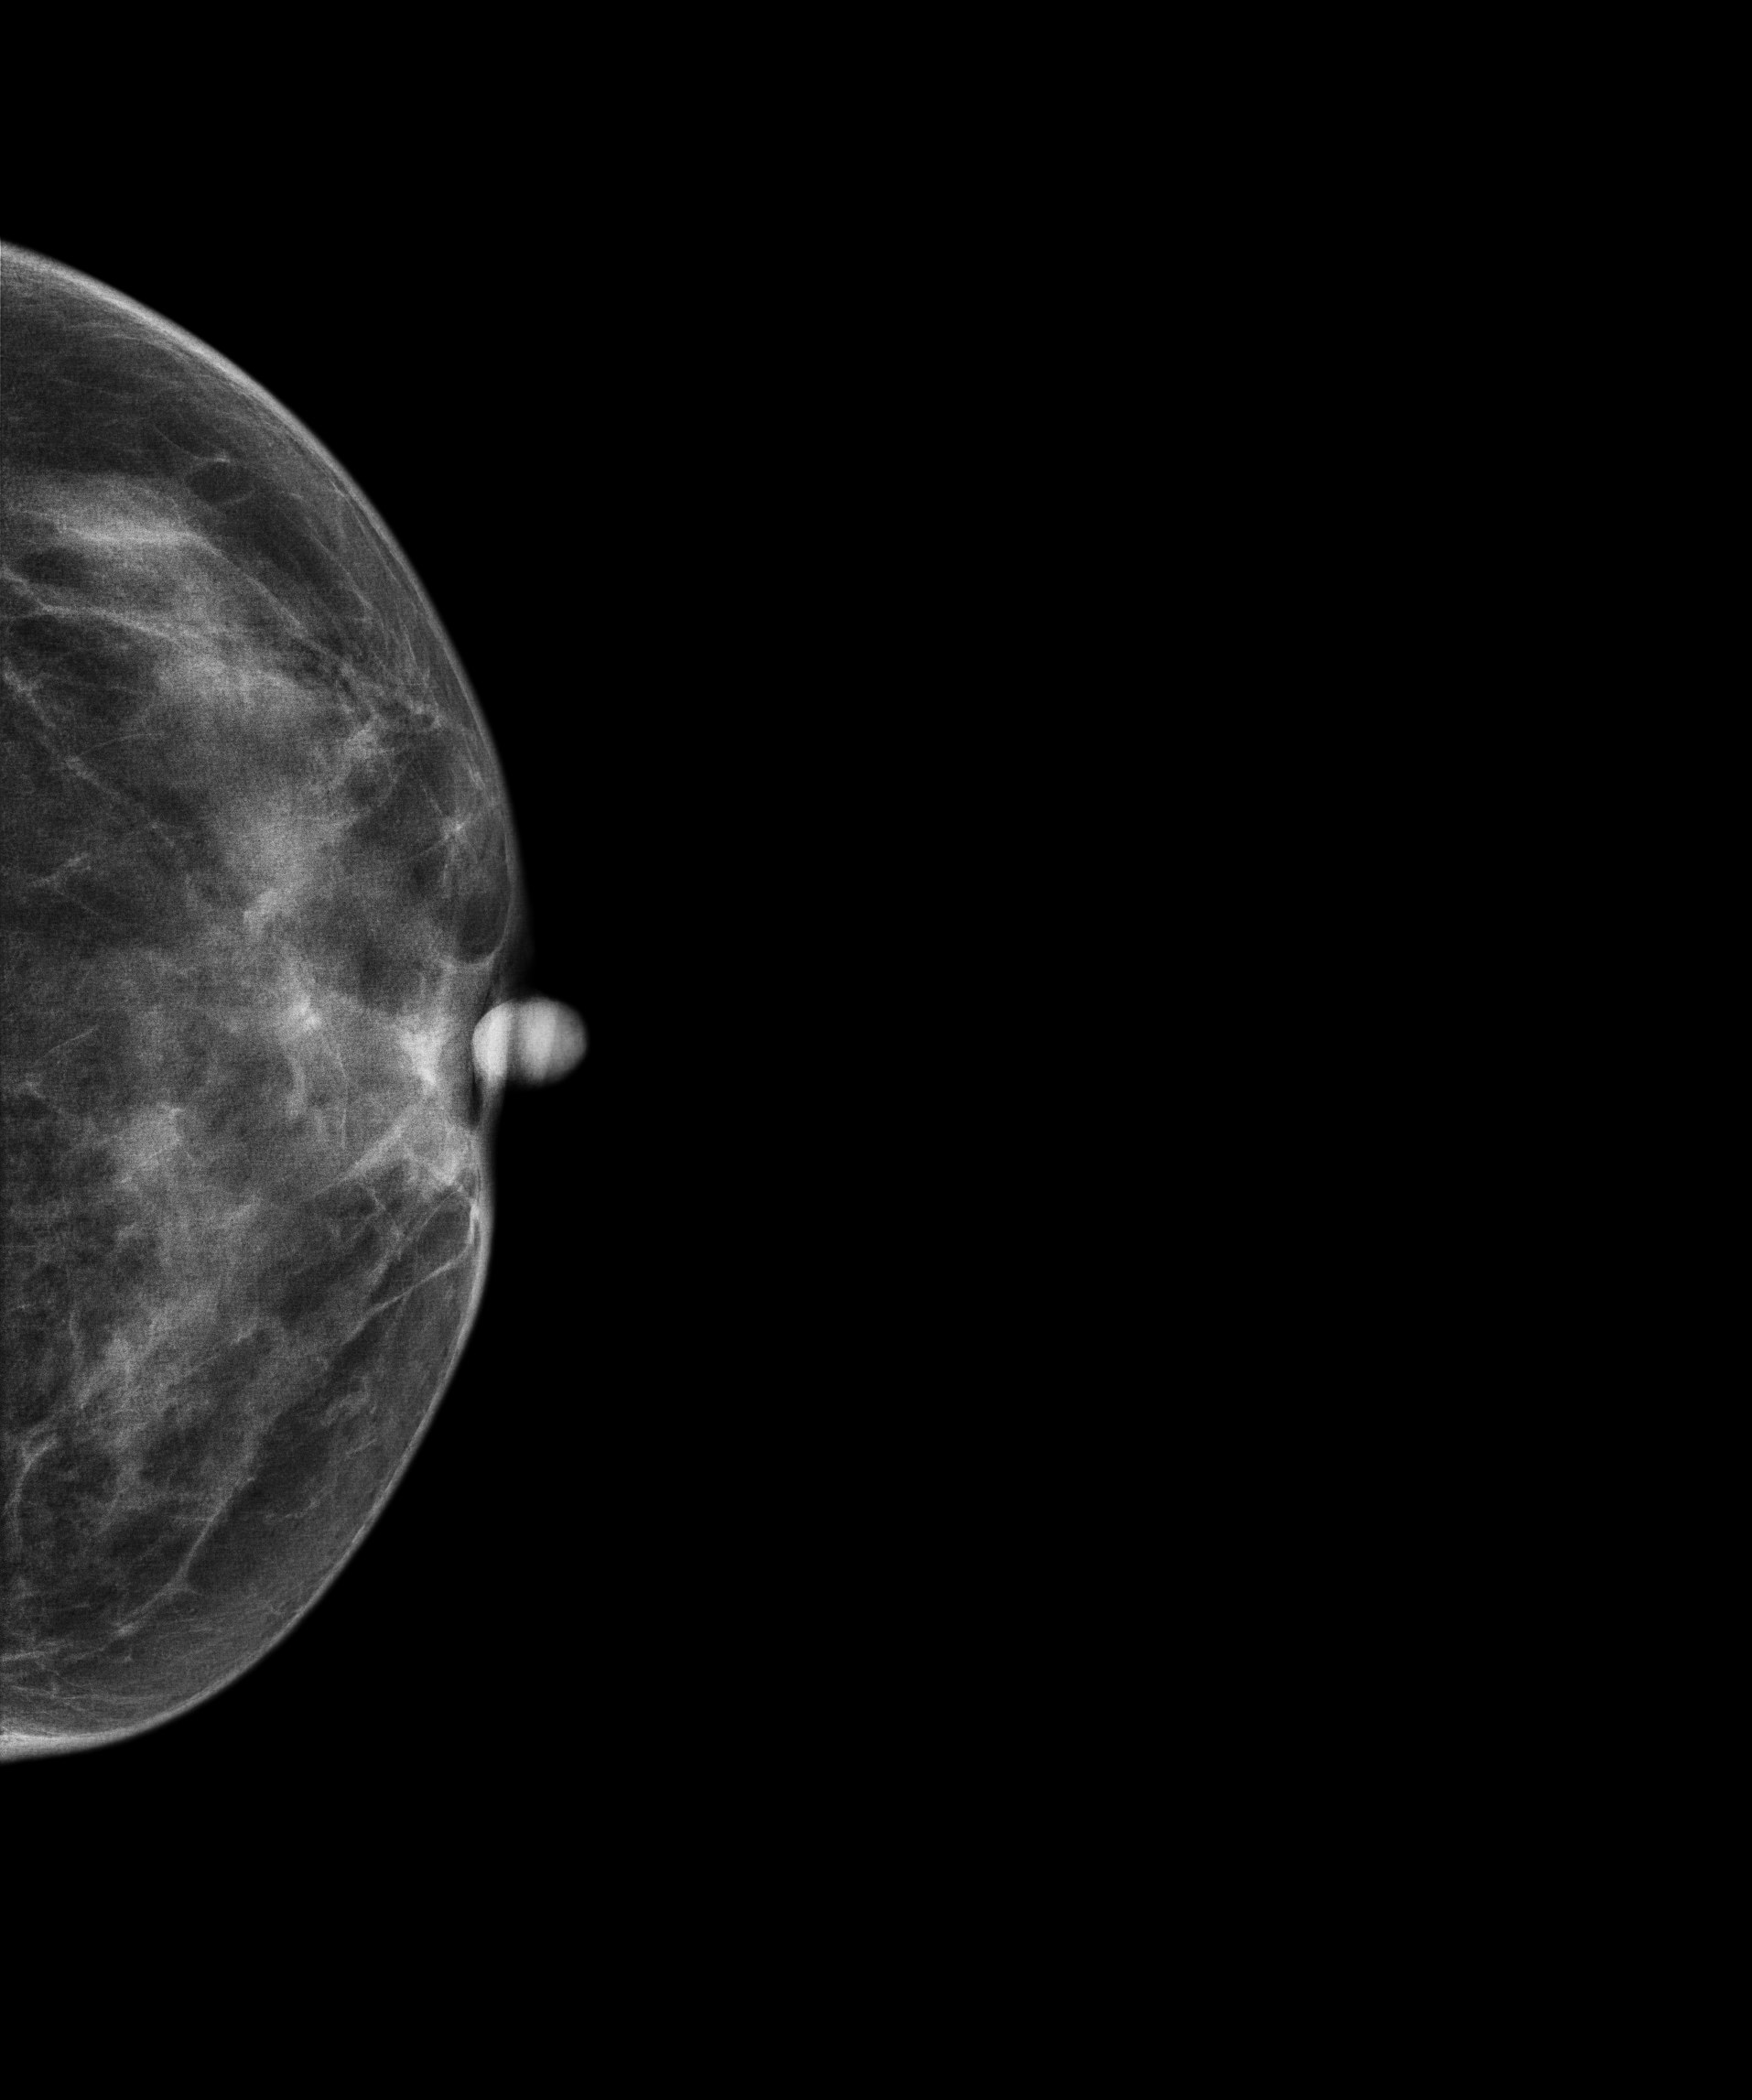
Mammogram — left cranio-caudal. Patient age 31.
Contralateral breast — no documented abnormality on this side.